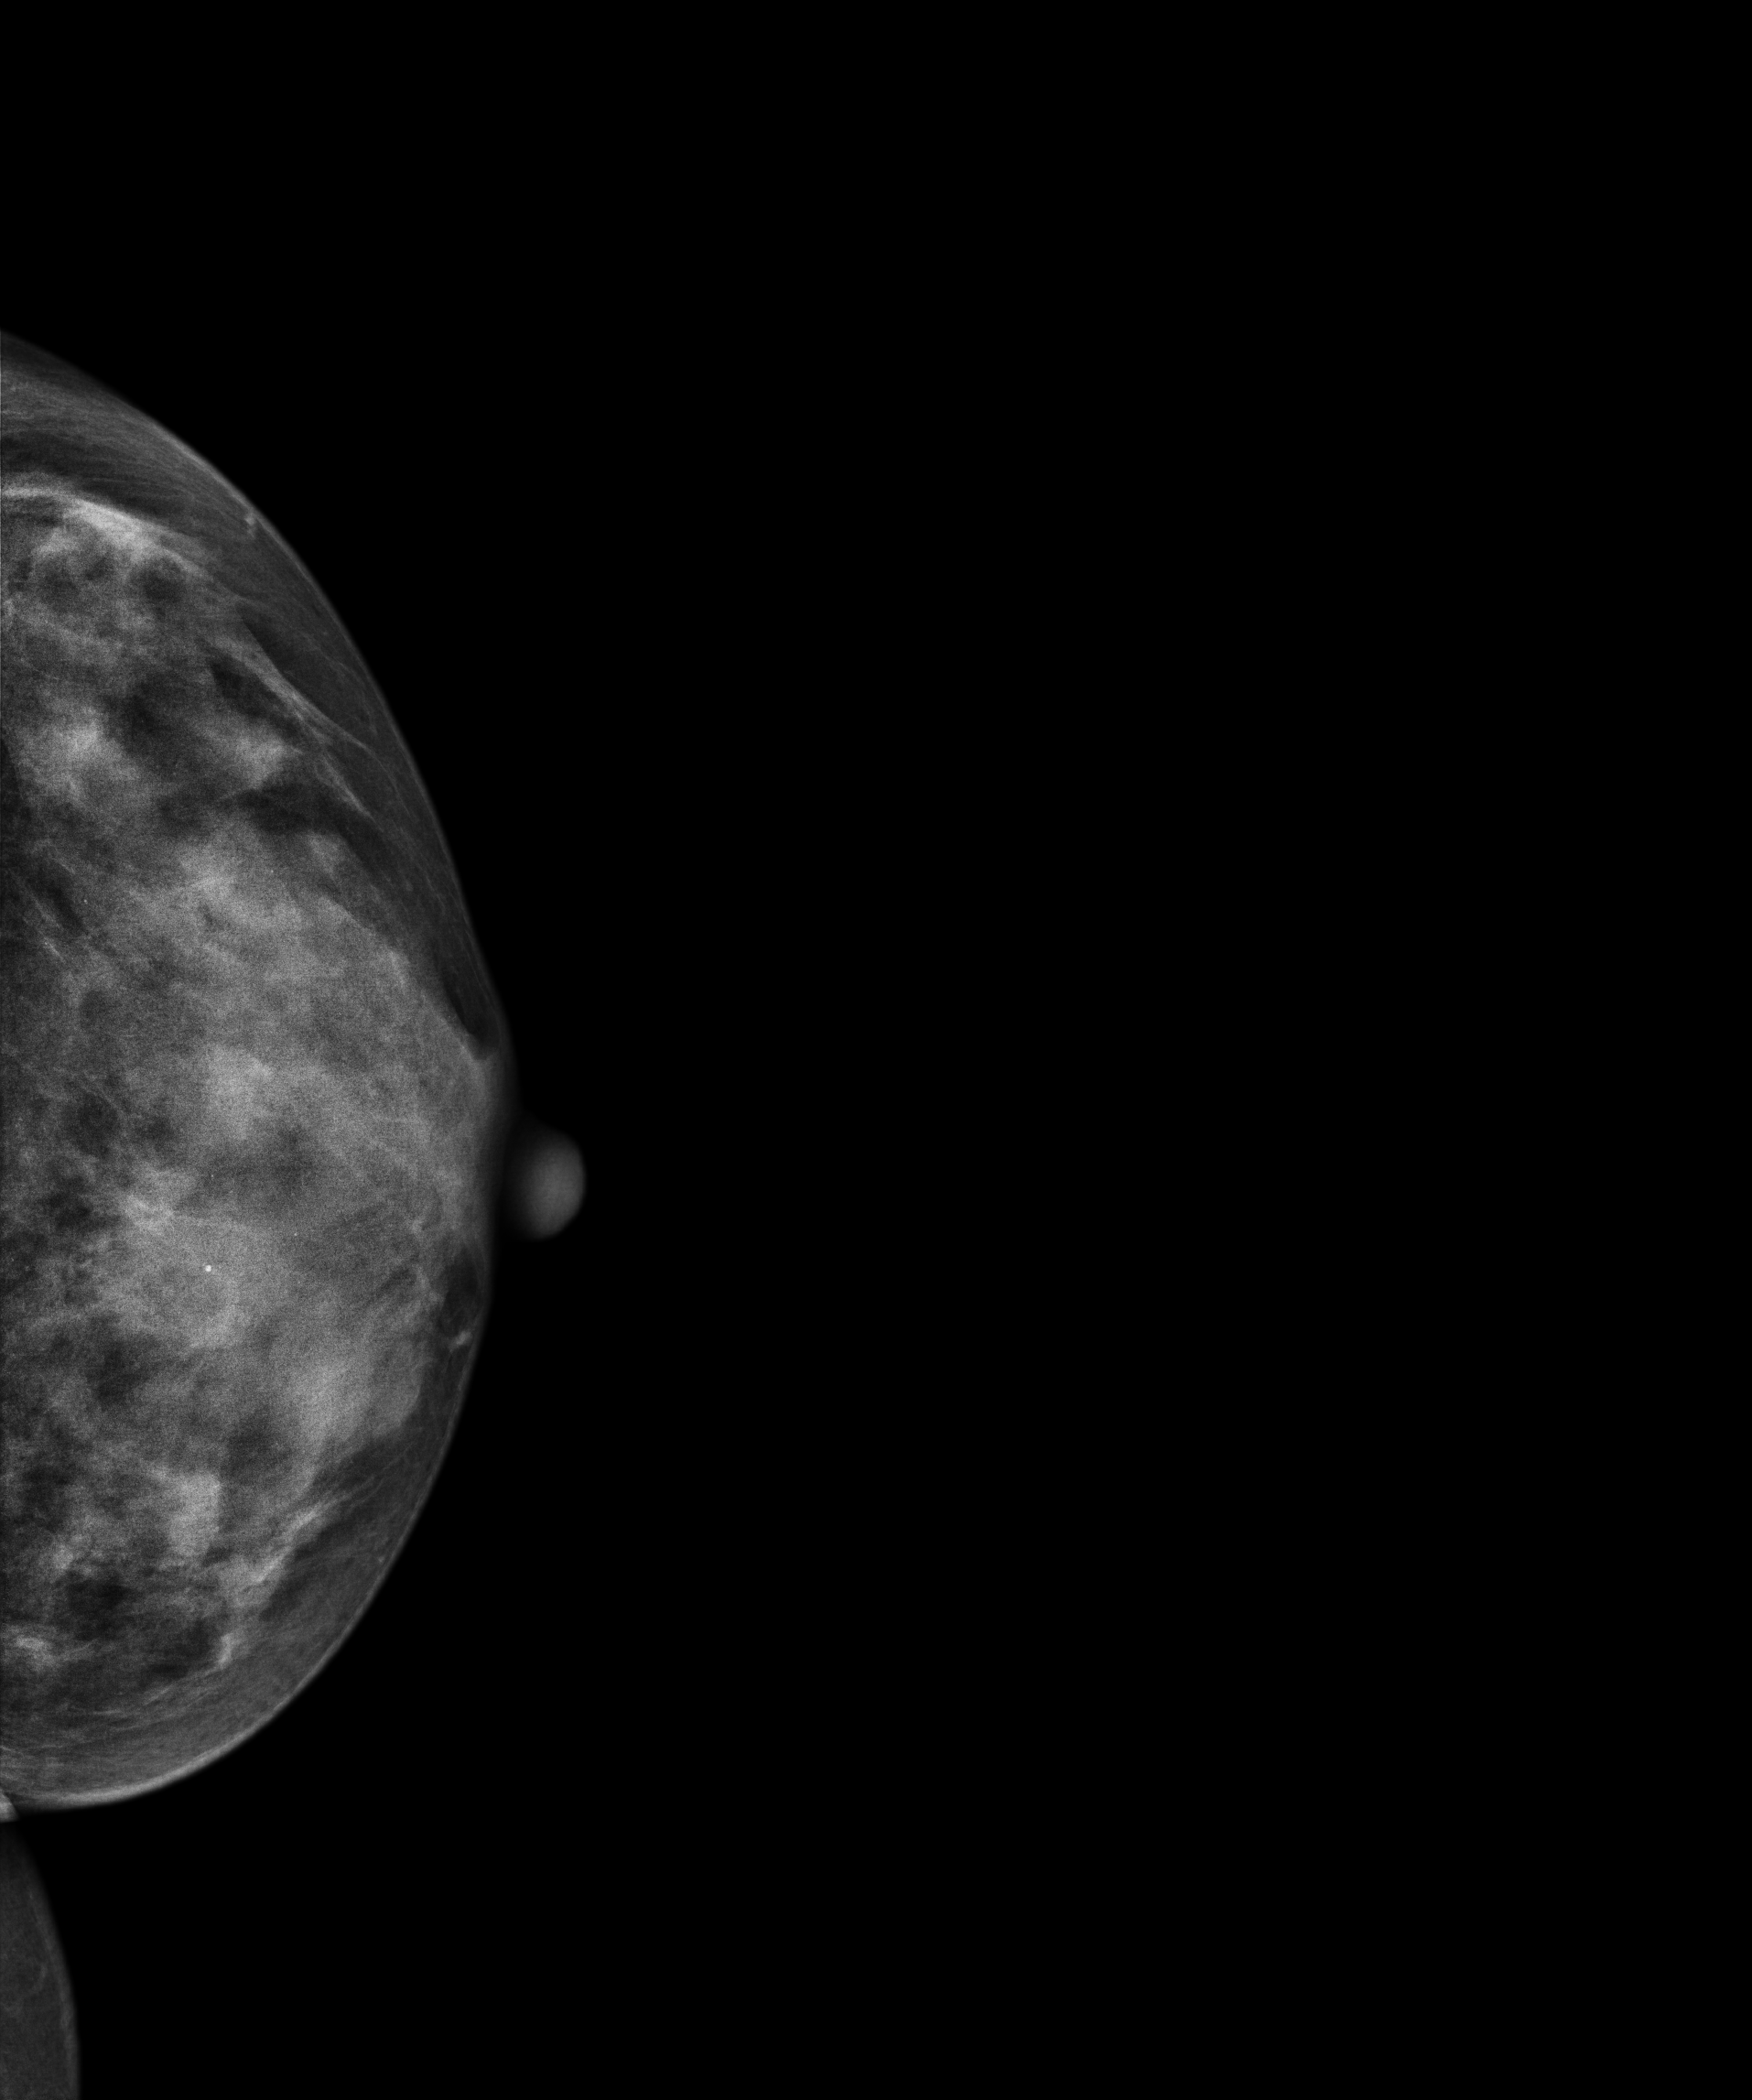
Cranio-caudal mammogram of the left breast. 42 y/o patient.
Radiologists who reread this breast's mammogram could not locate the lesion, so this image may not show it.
This breast has a mass and calcifications, histologically confirmed benign.